Mammogram, right breast, CC view. Patient age 43.
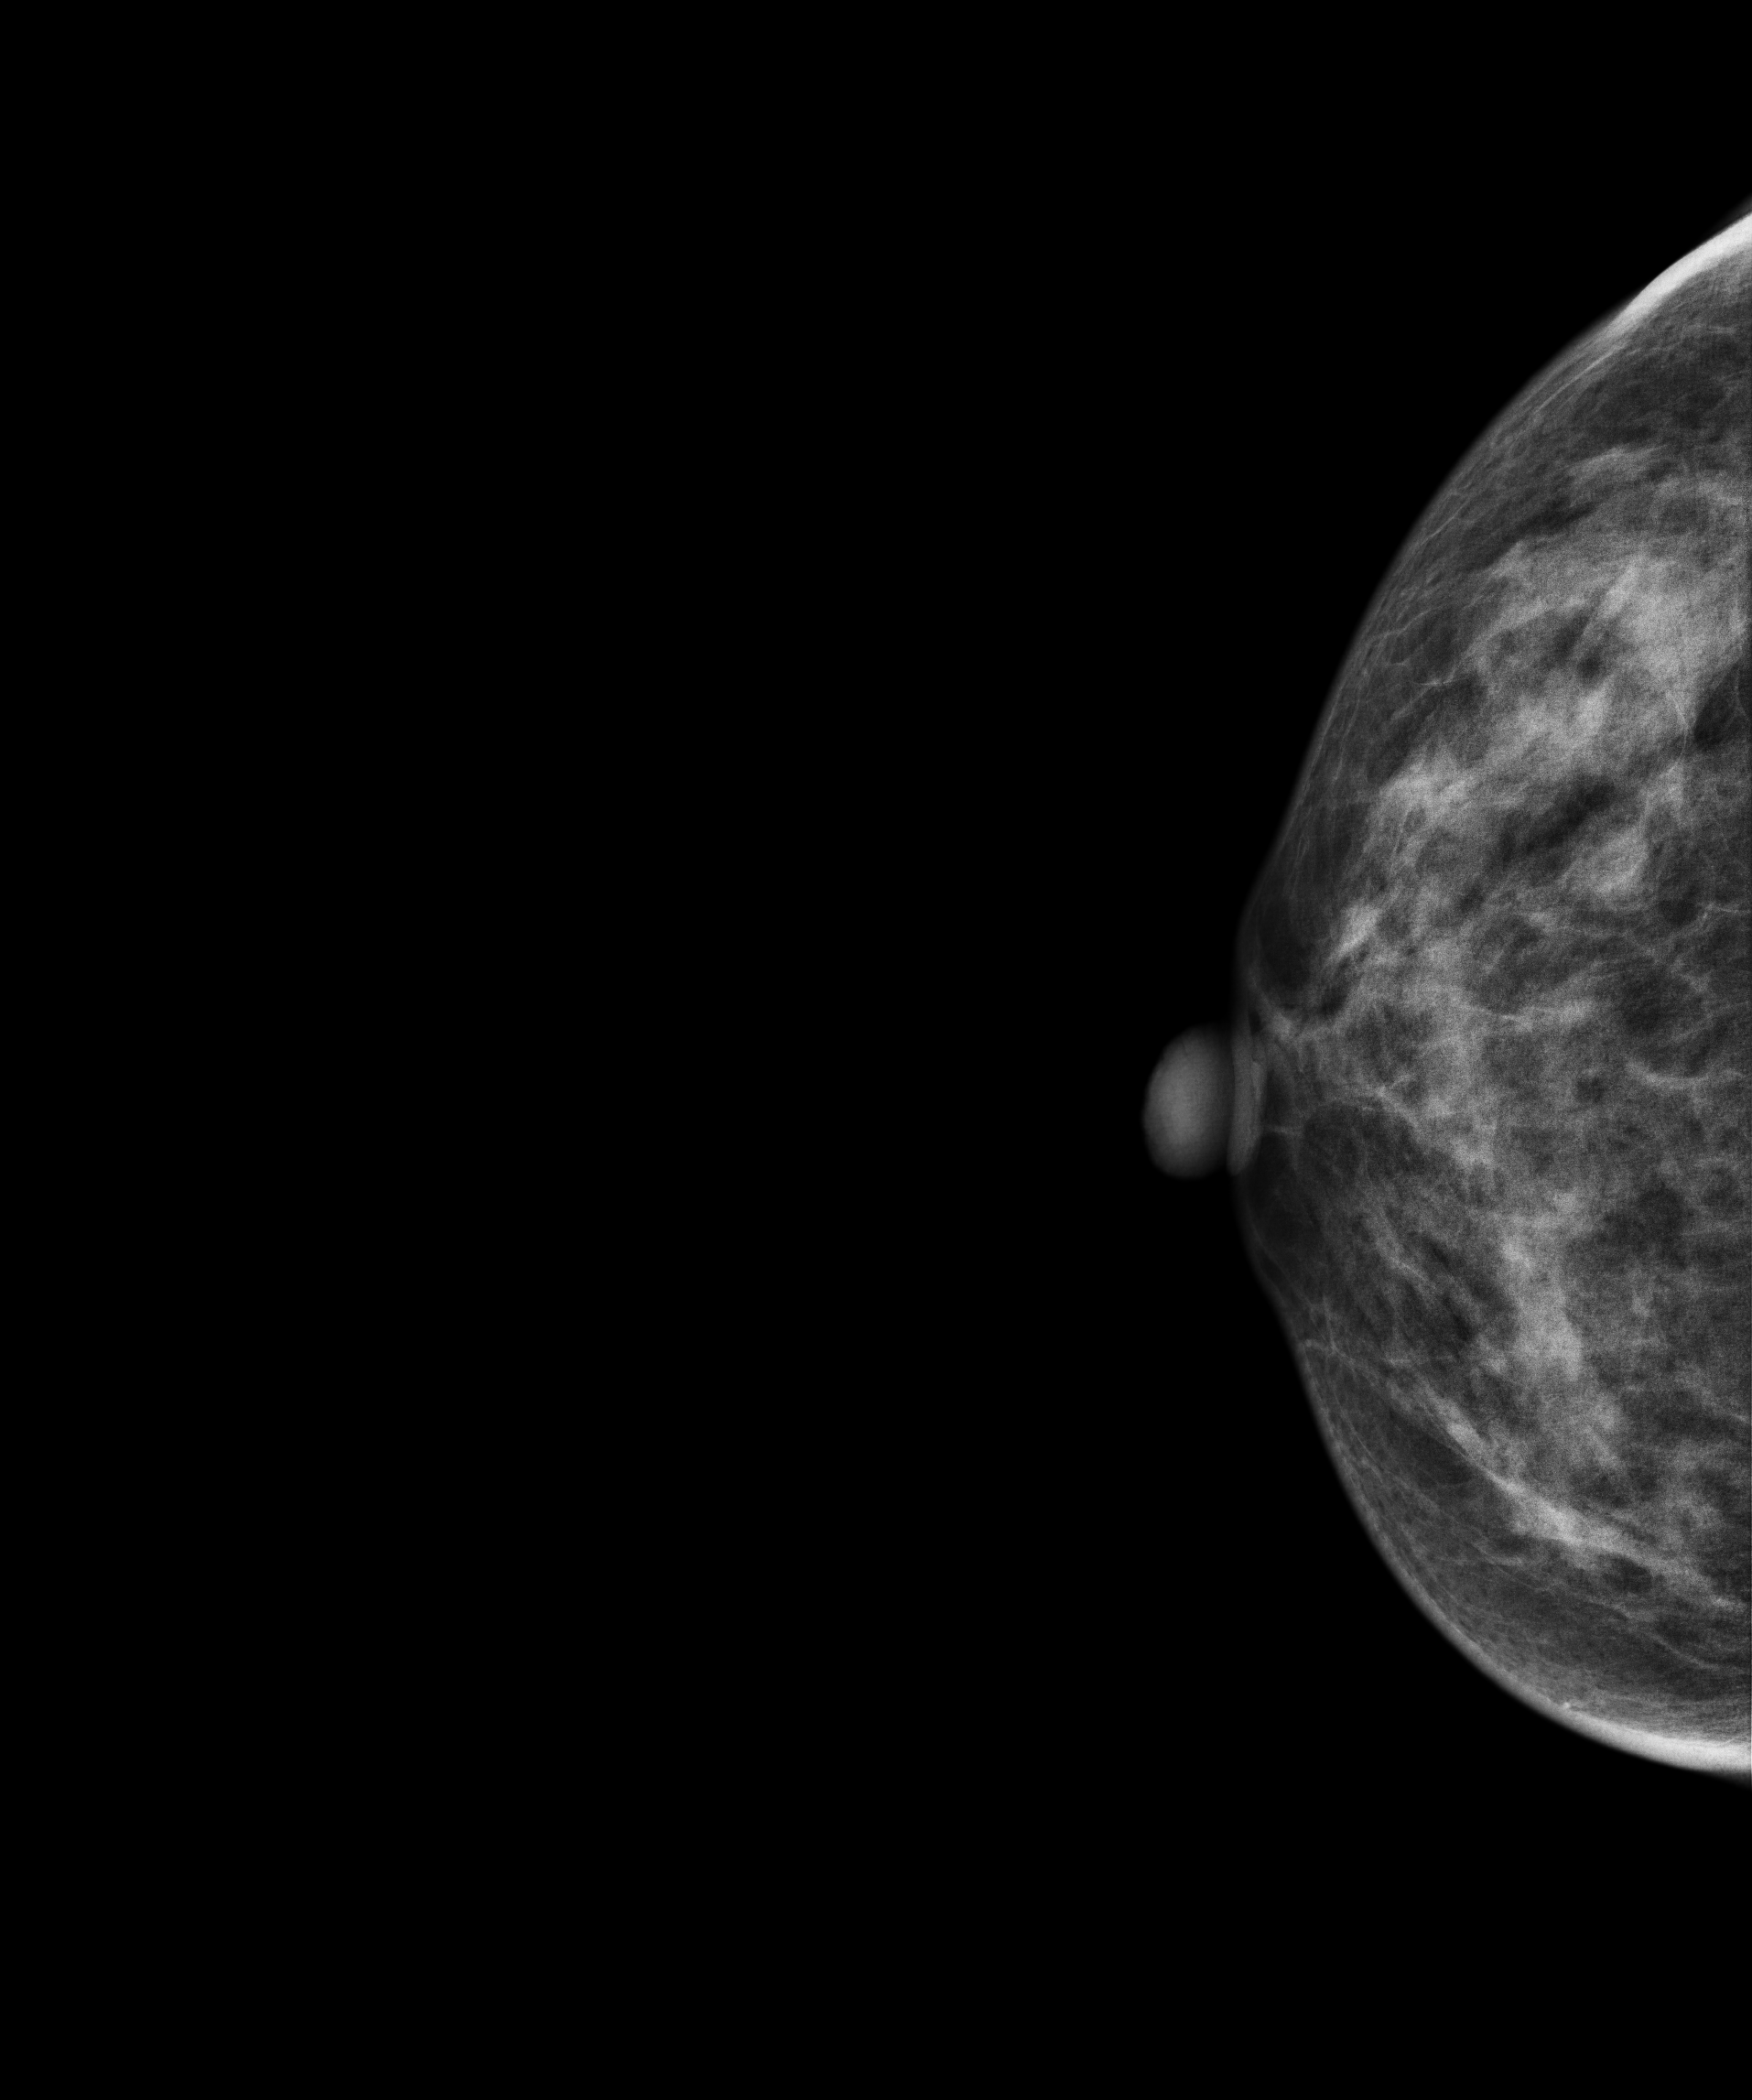
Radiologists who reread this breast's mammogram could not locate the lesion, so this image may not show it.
This breast has a mass, biopsy-confirmed benign.